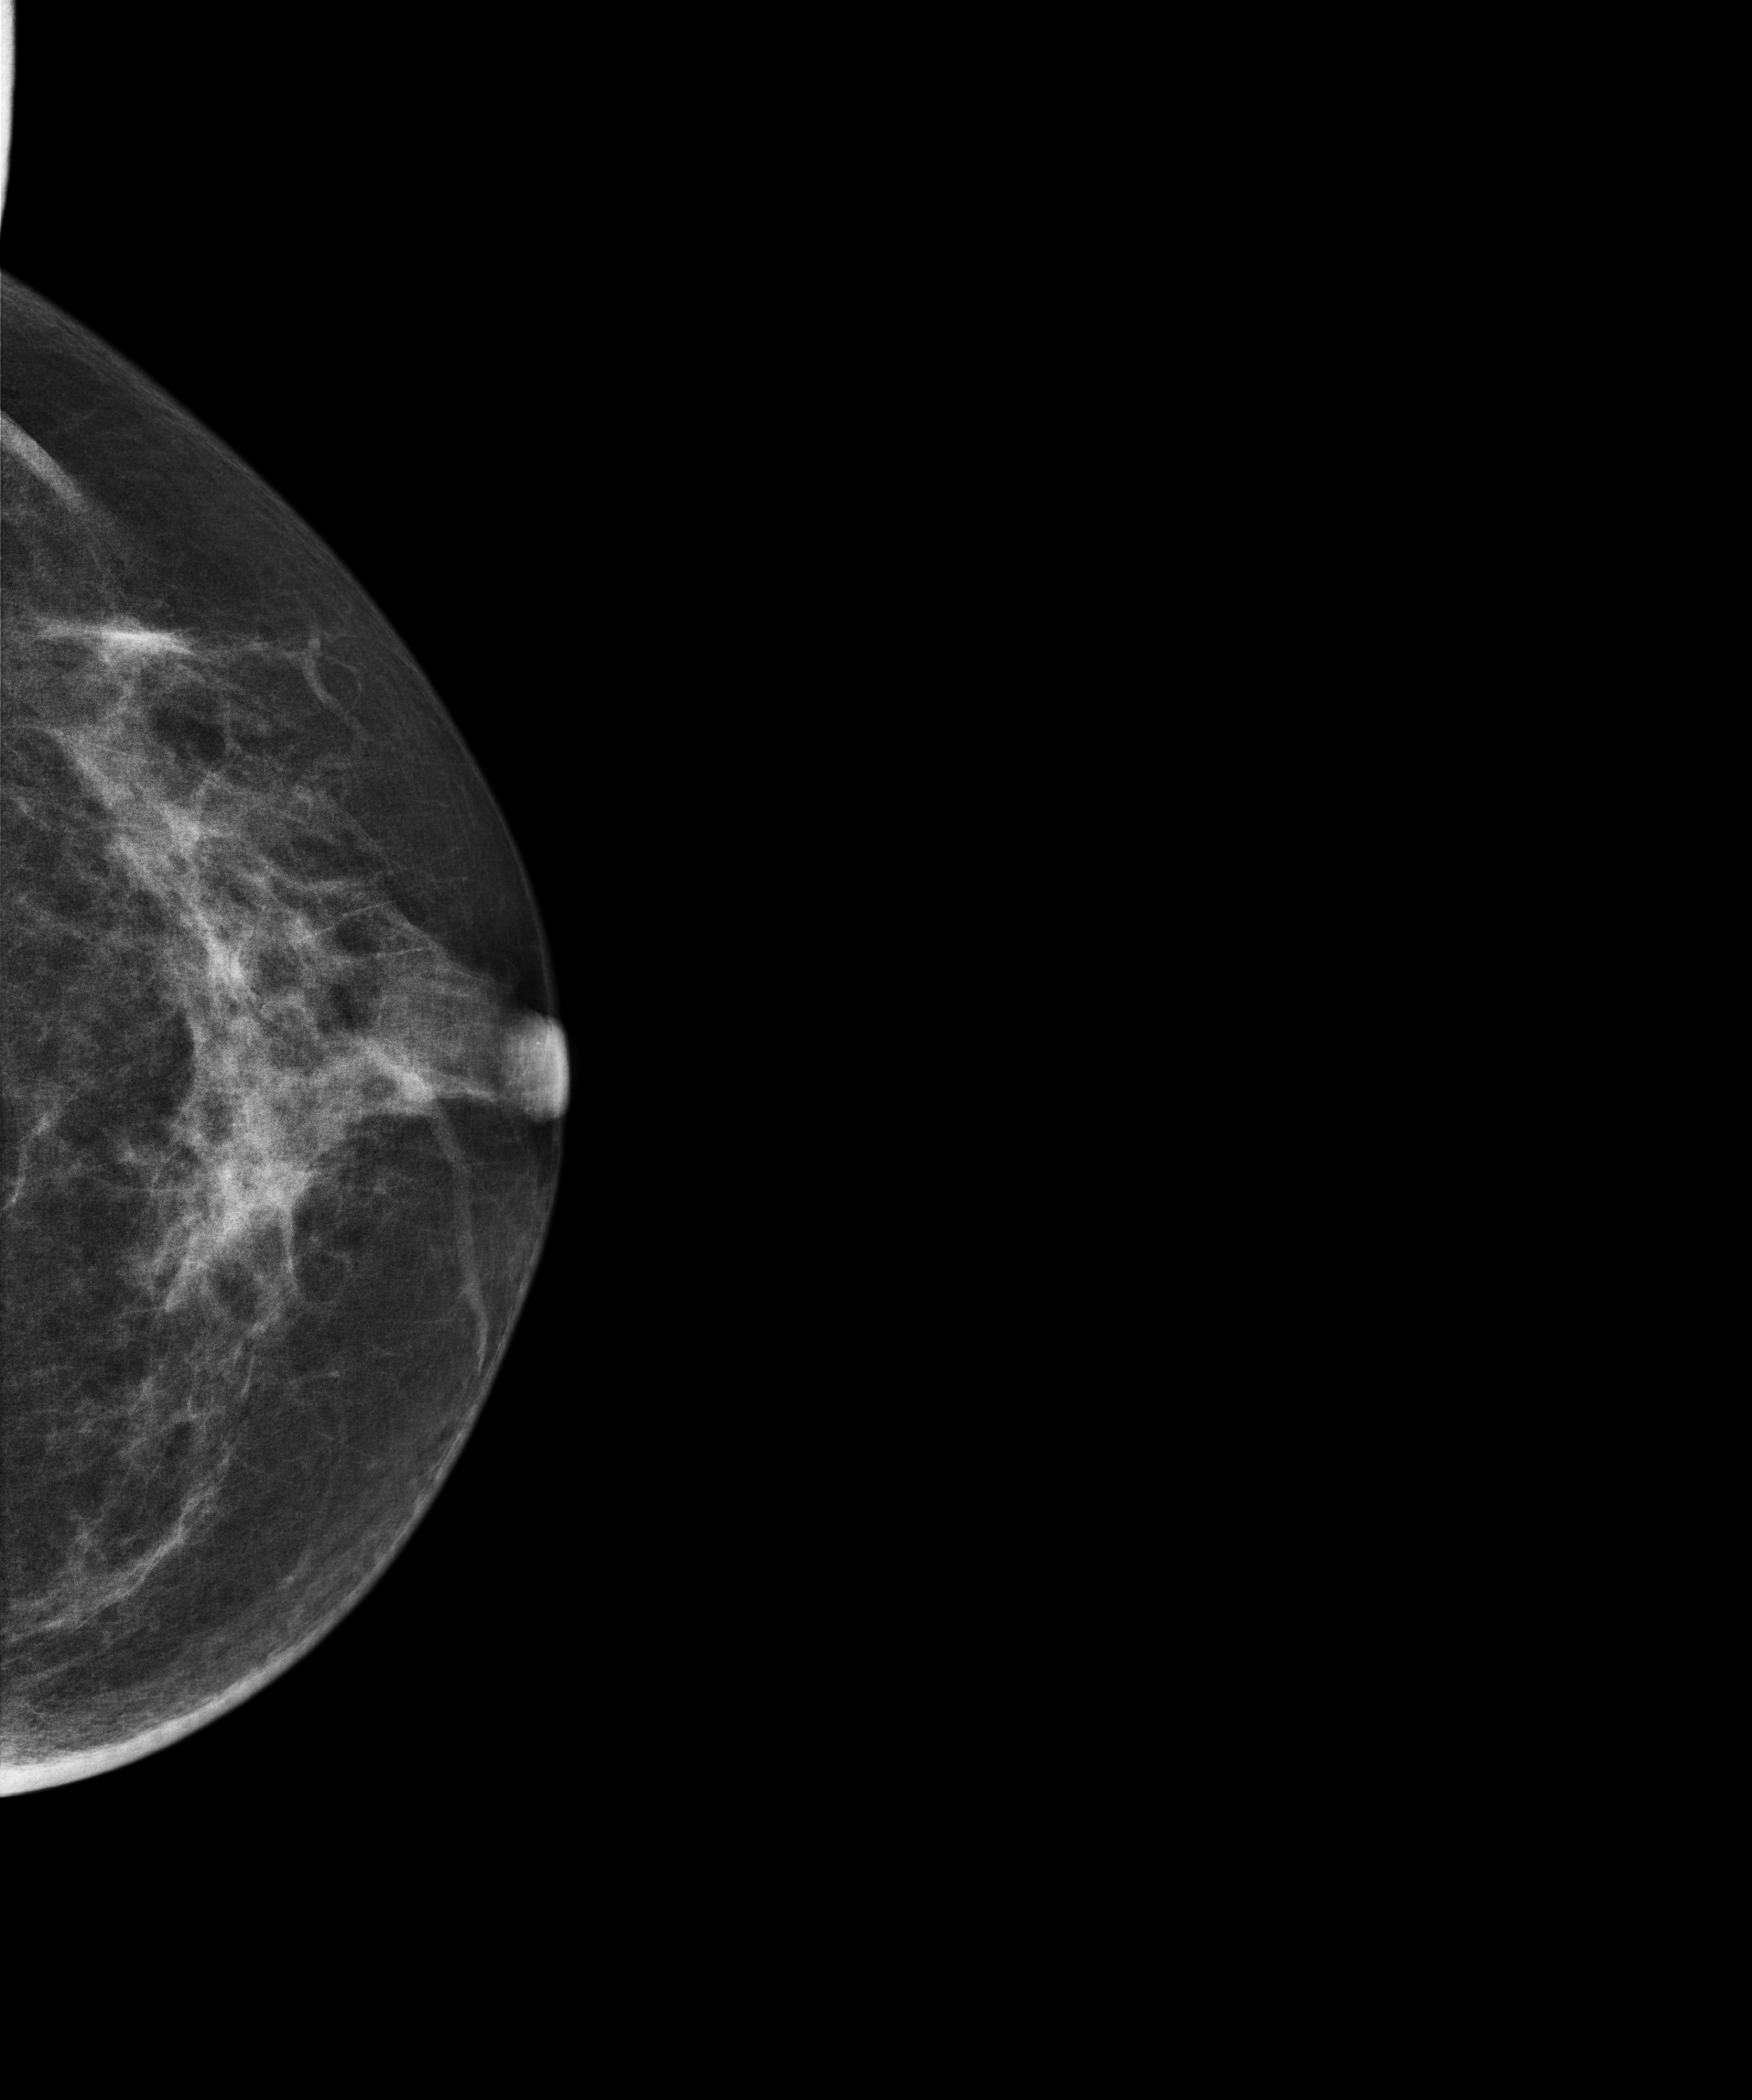
Cranio-caudal mammogram of the left breast. 65 y/o patient.
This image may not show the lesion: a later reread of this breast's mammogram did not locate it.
This breast has a mass, histologically confirmed benign.